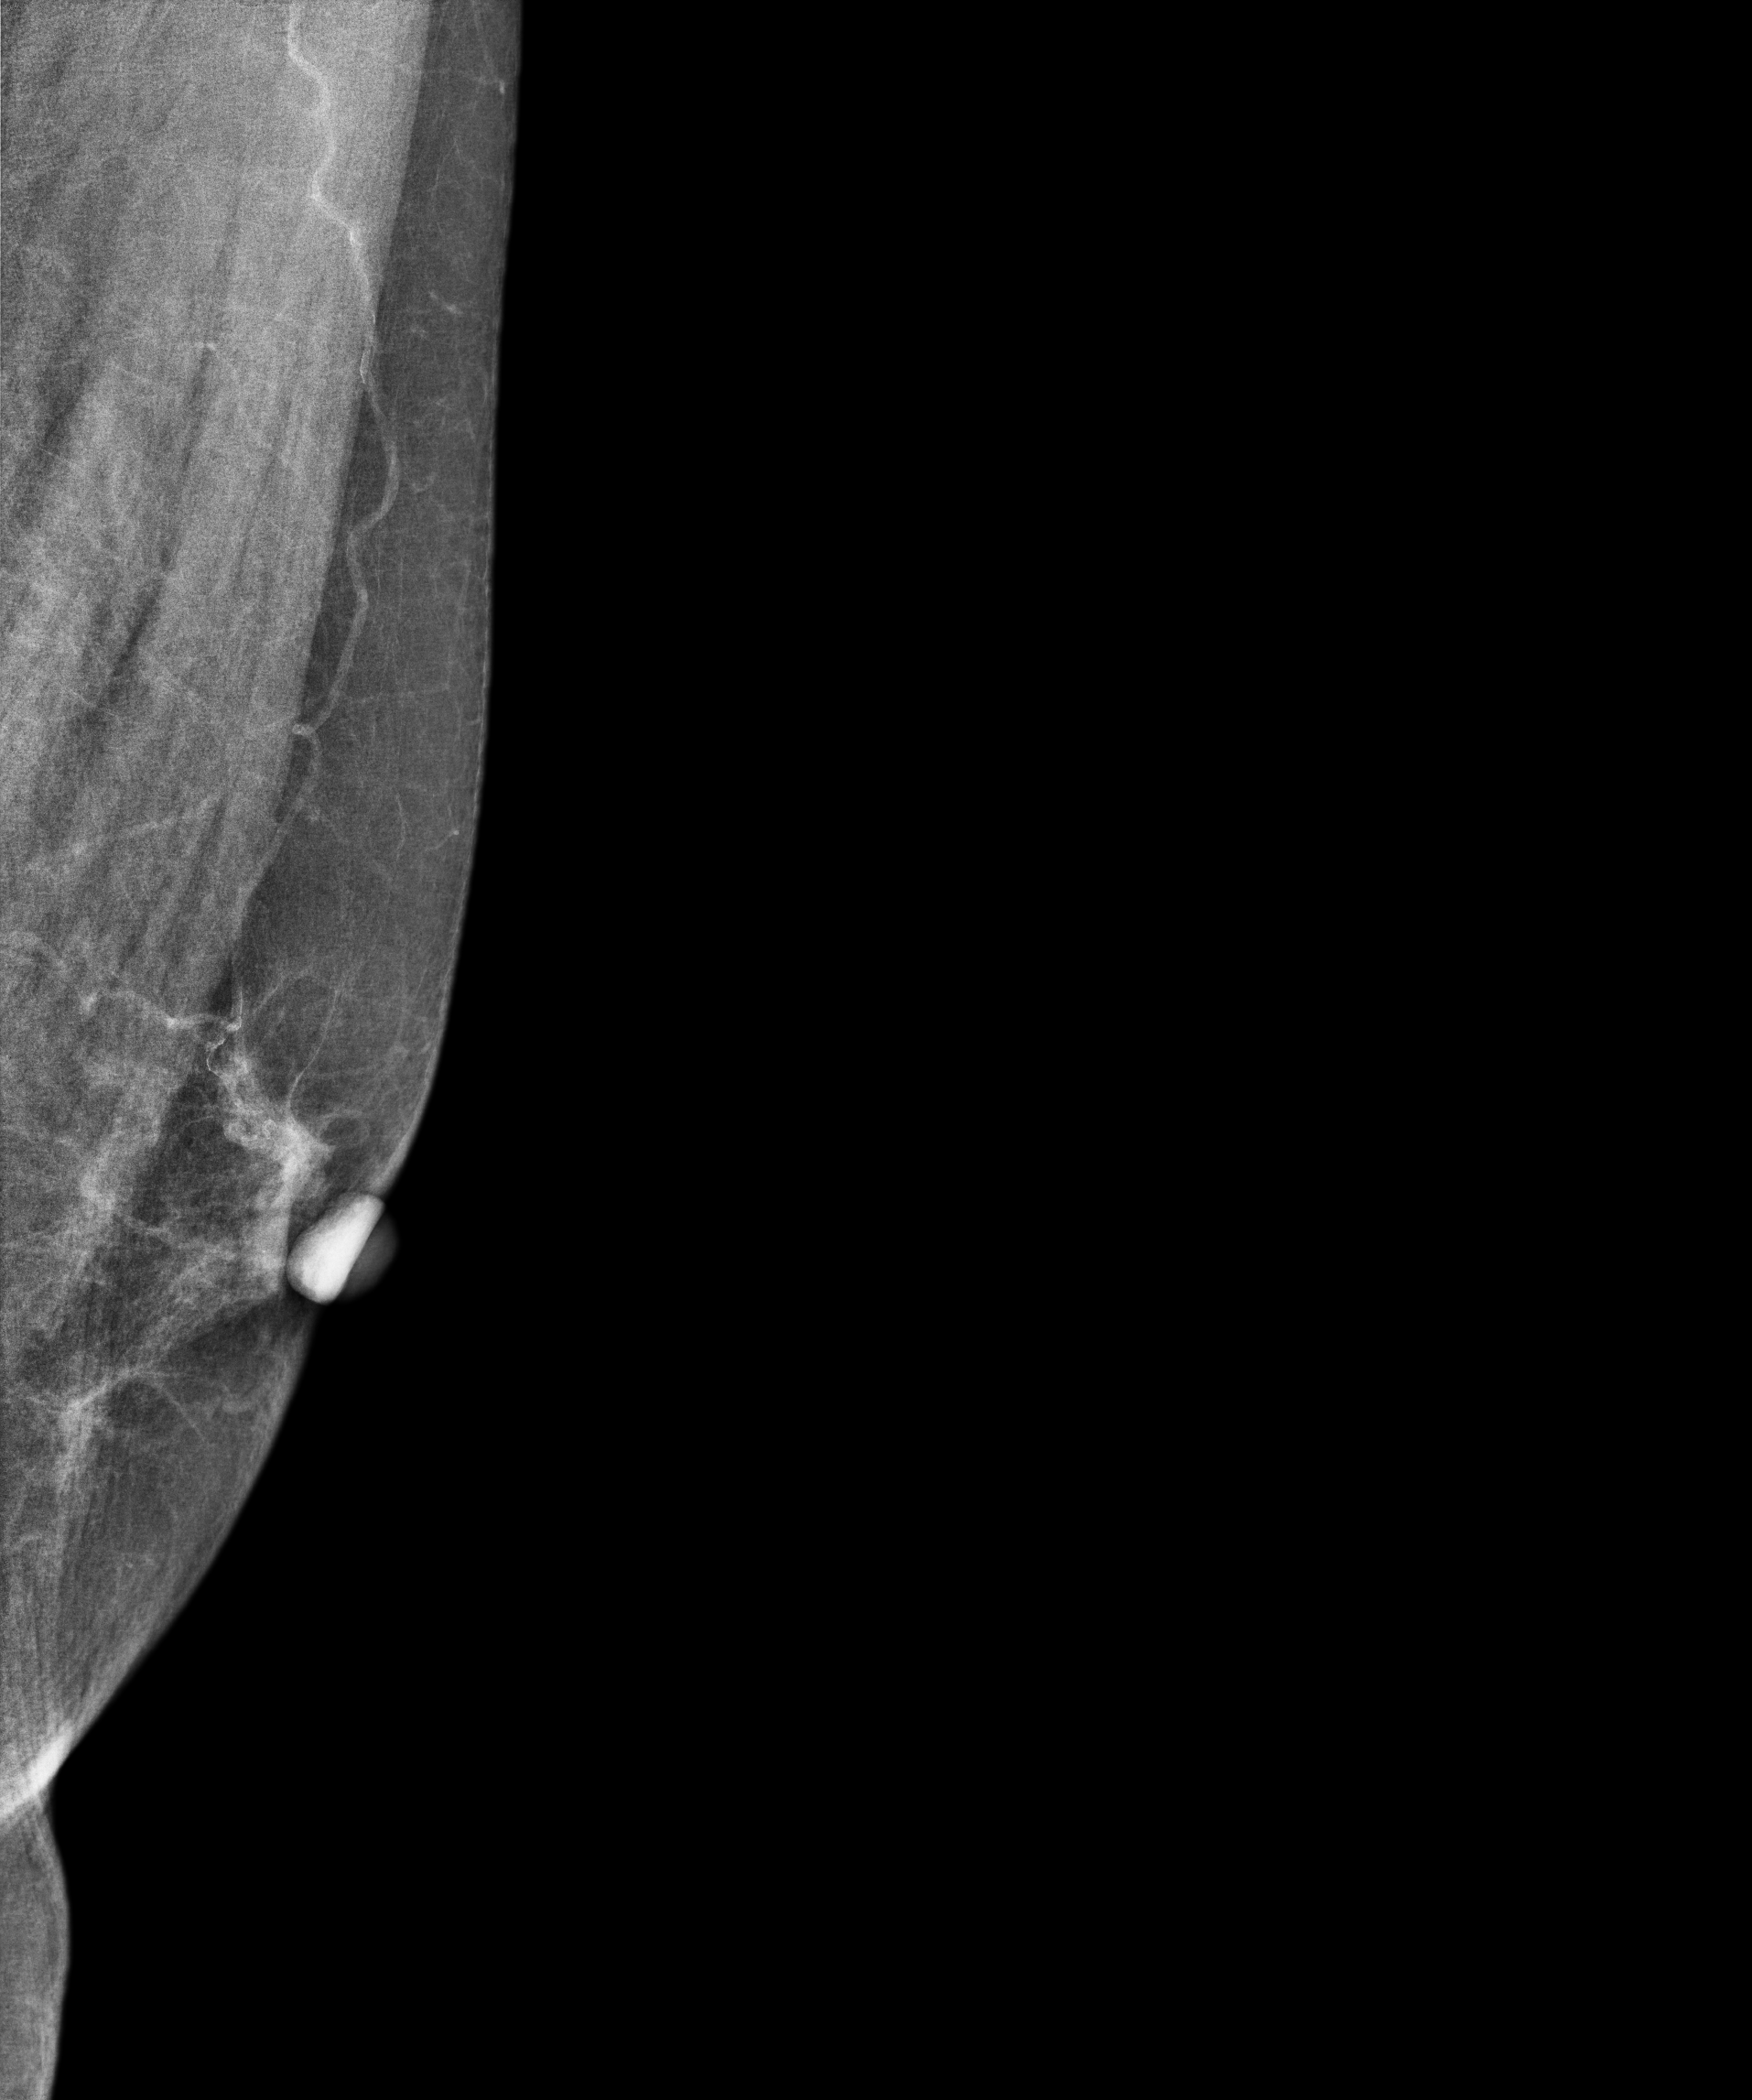
Digital mammography. Left breast, medio-lateral oblique projection. 55-year-old patient.
Contralateral breast — no documented abnormality on this side.